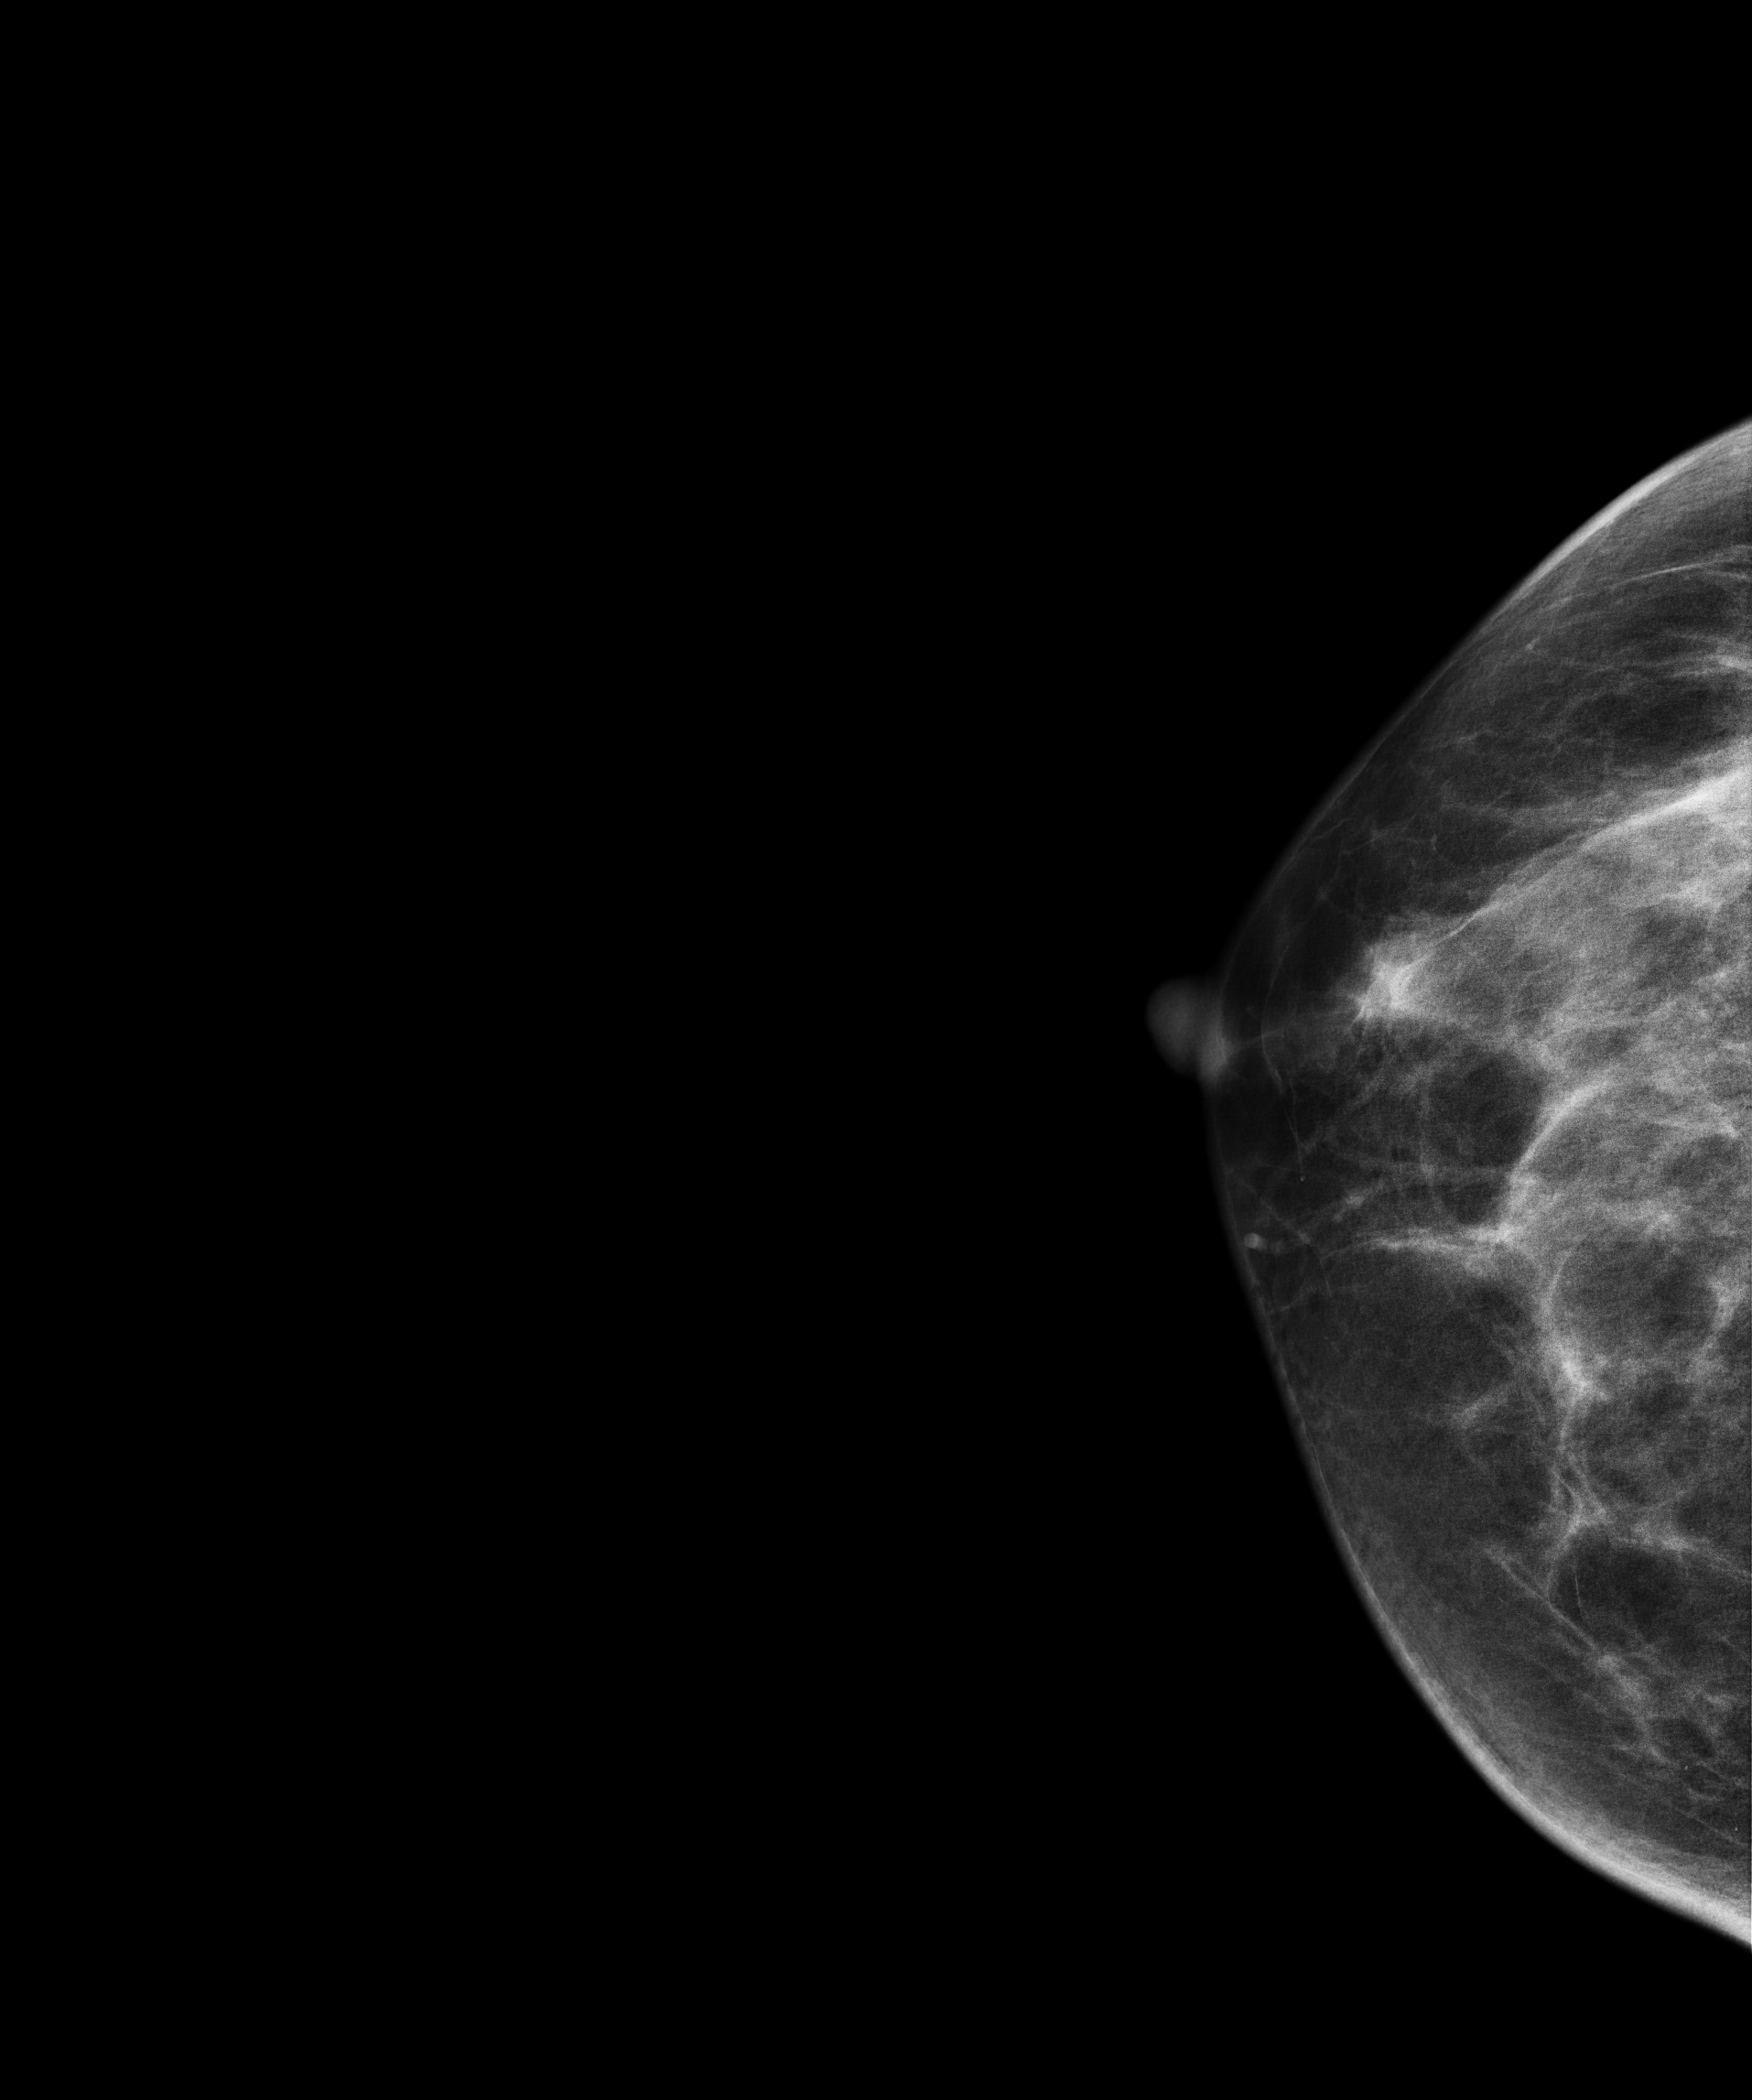
Right-breast mammogram, CC. Patient age 33.
Contralateral breast — no documented abnormality on this side.